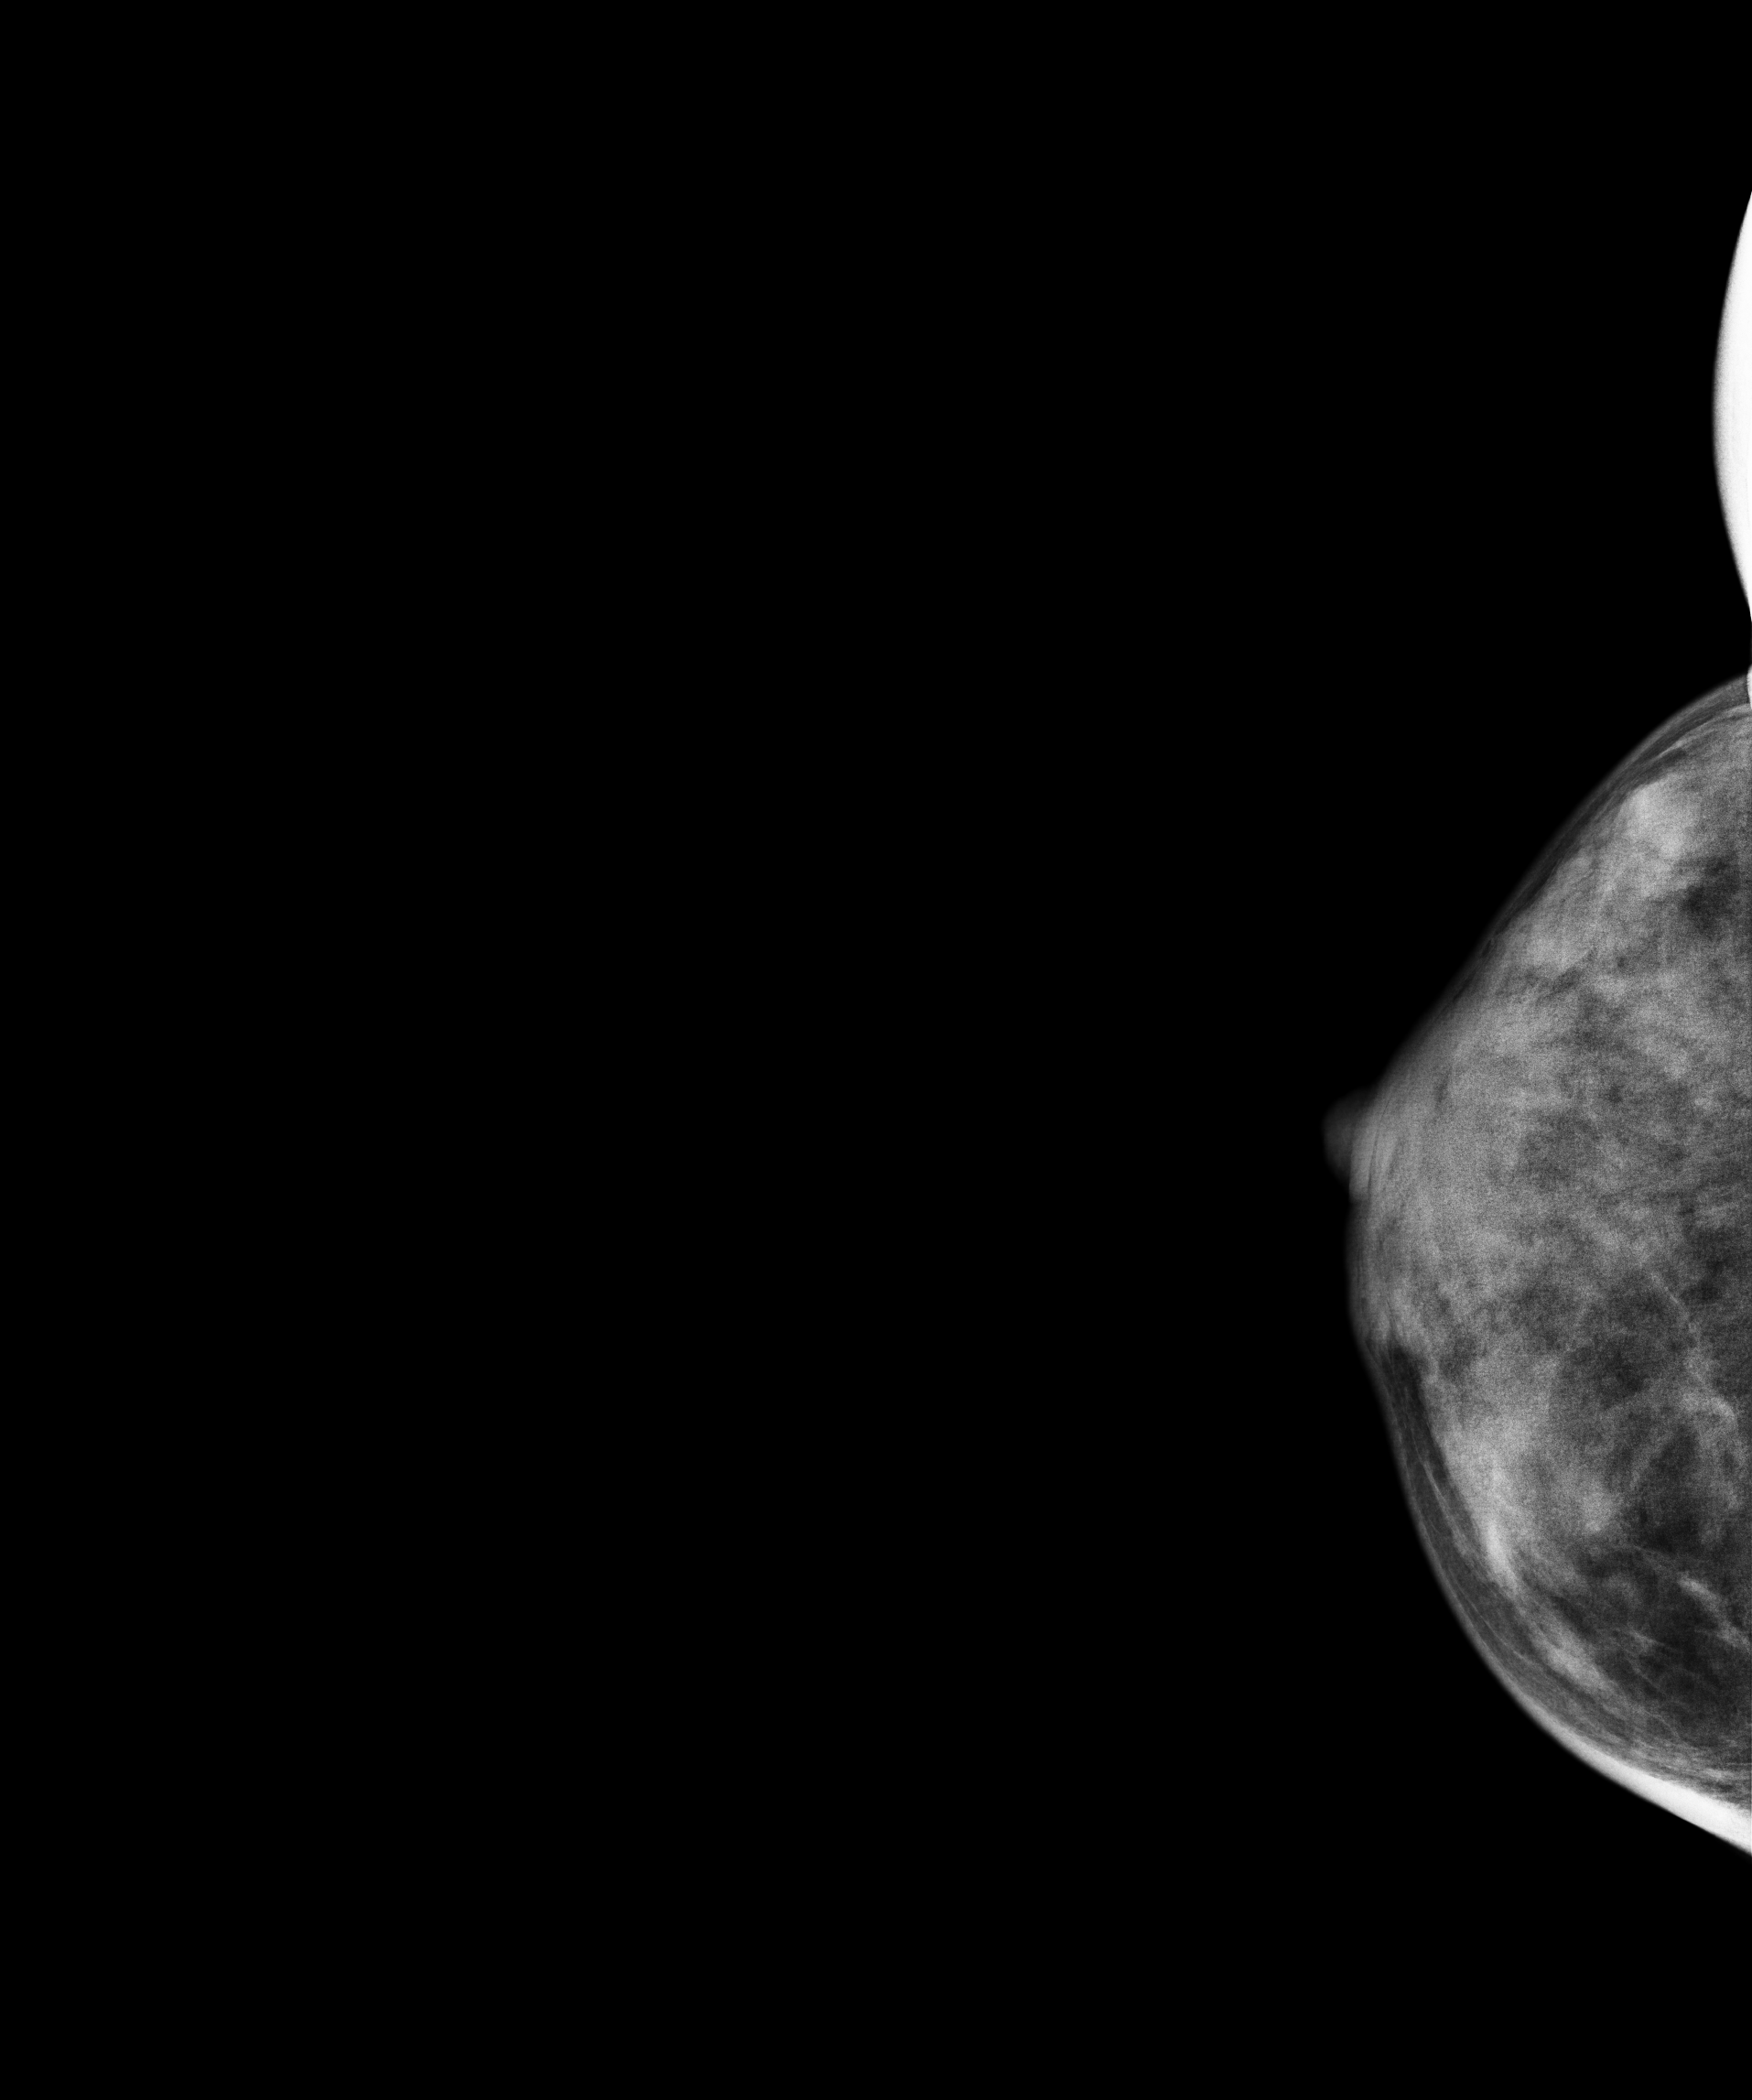
Cranio-caudal mammogram of the right breast. 41-year-old patient.
This breast has a mass, histologically confirmed benign.